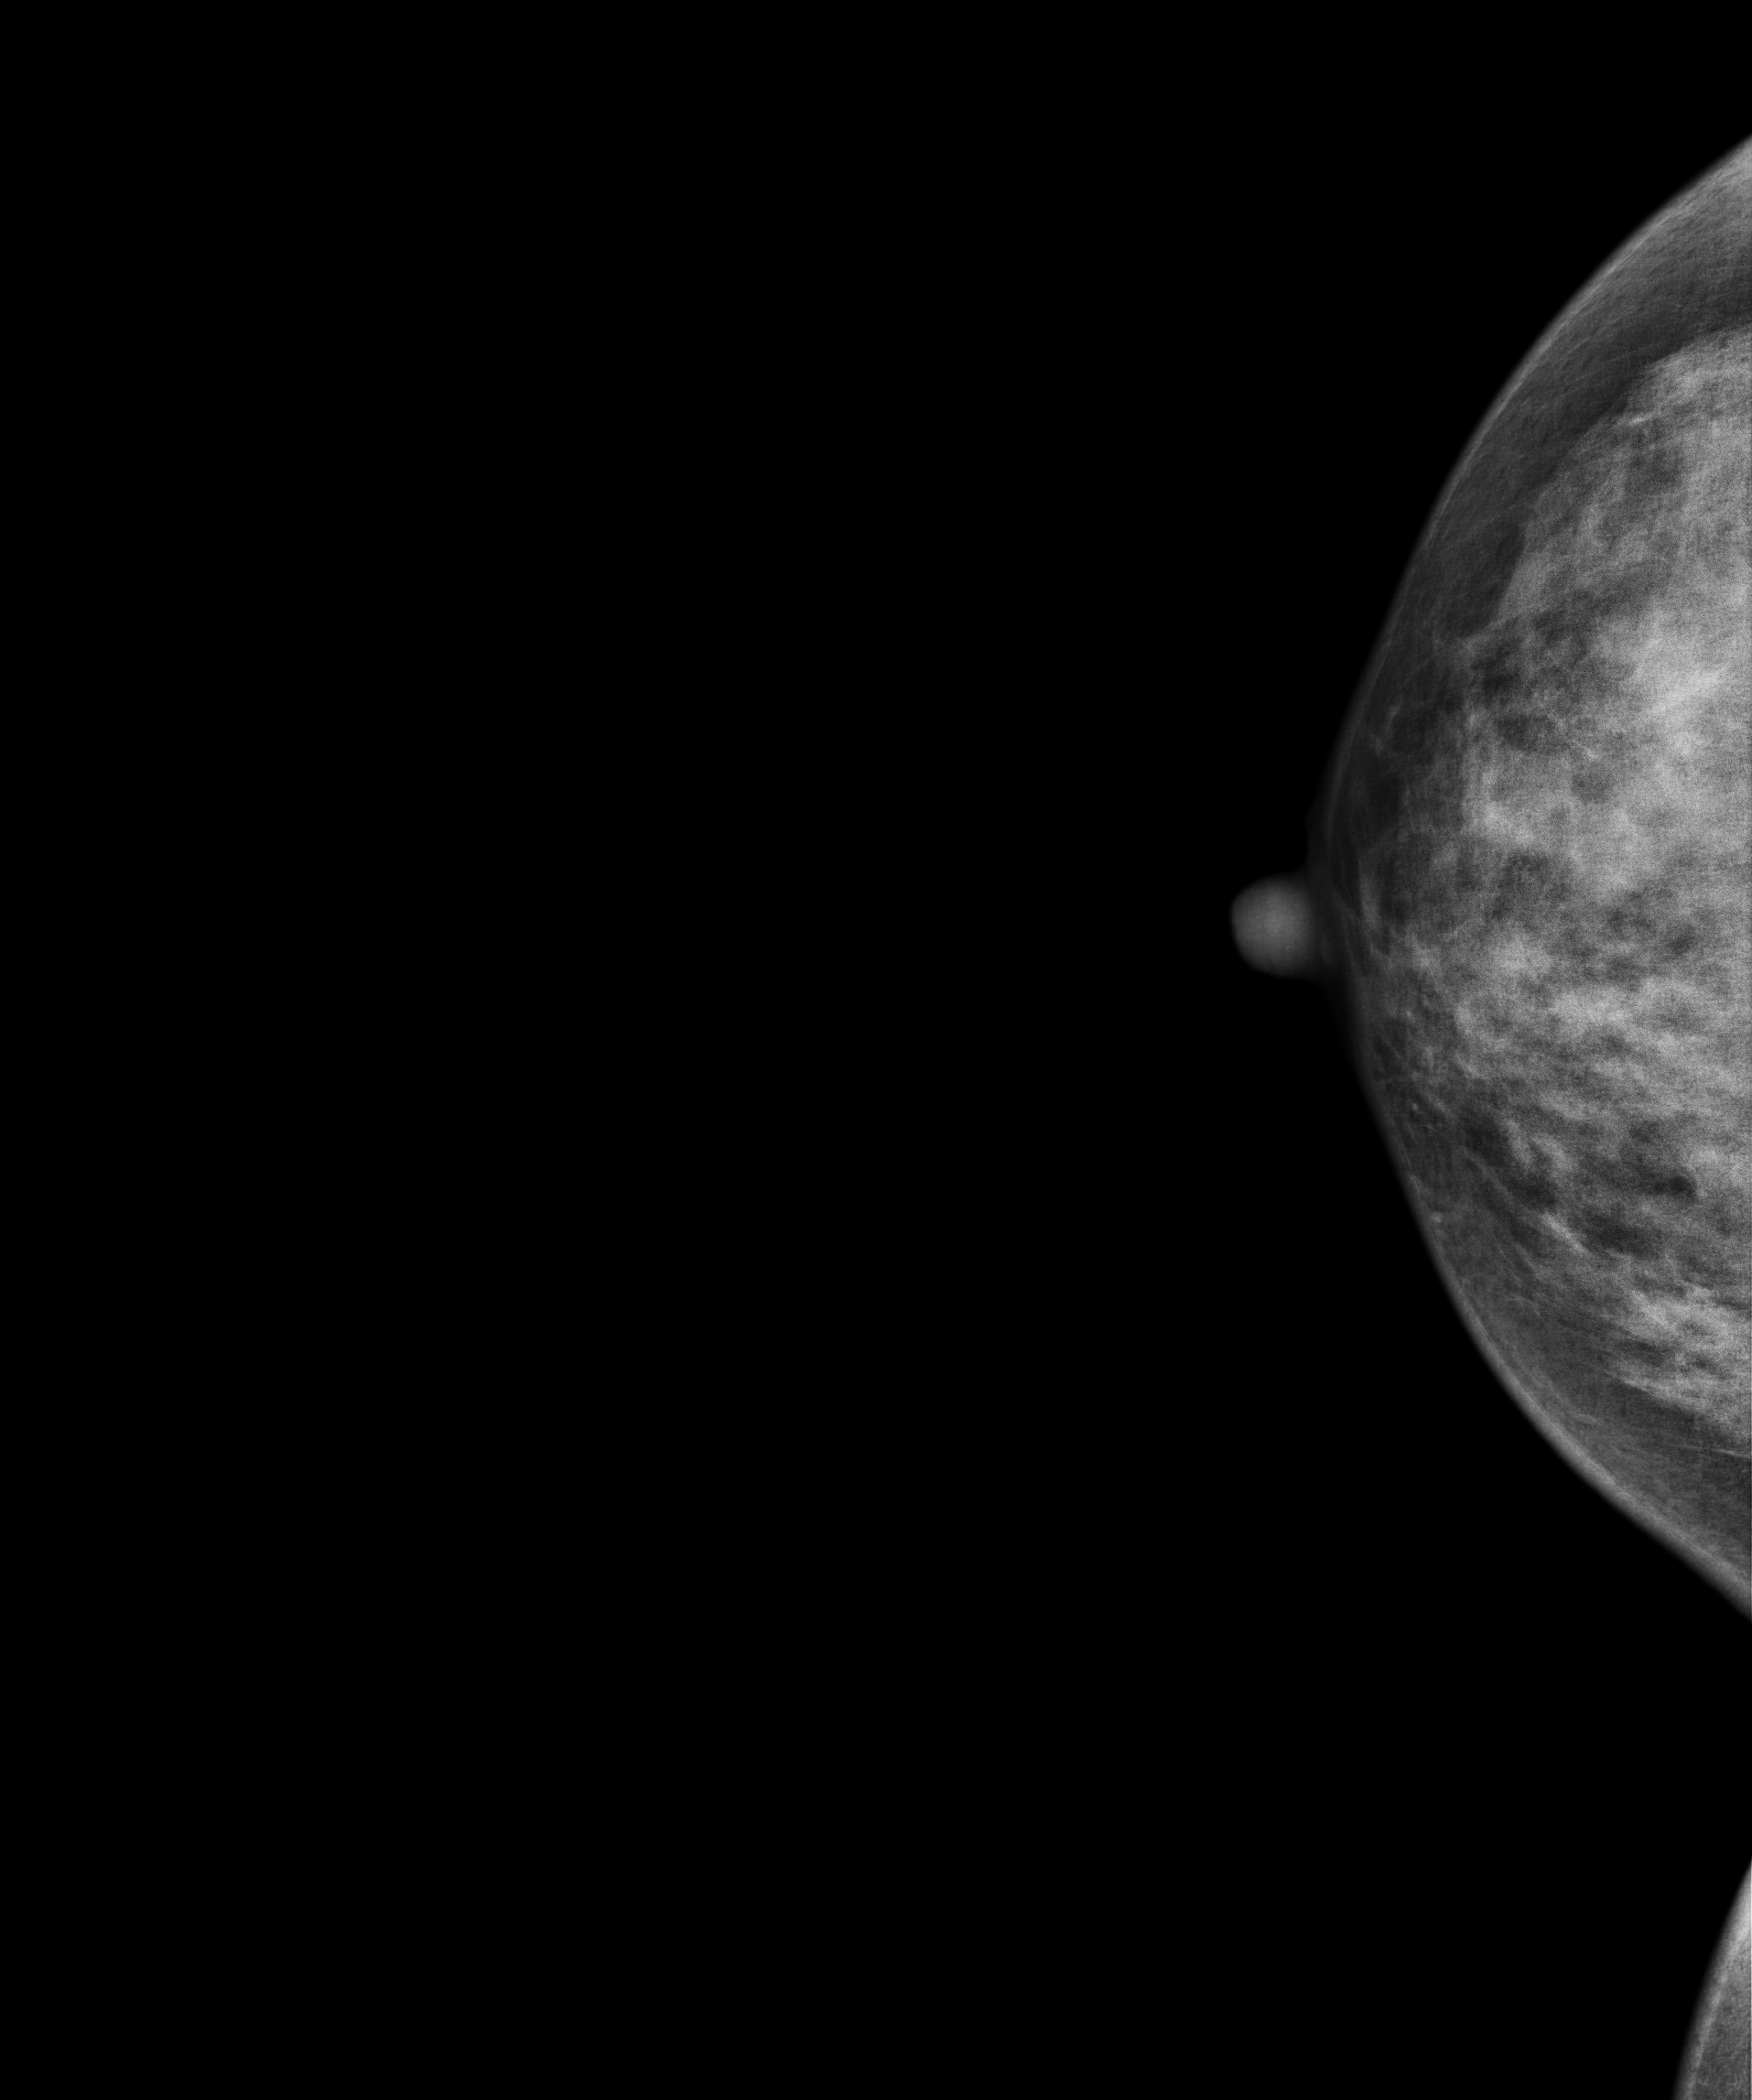
CC mammogram of the right breast. Patient age 49.
This breast has a mass, pathology-confirmed benign.